Mammogram, right breast, MLO view. 49 y/o patient.
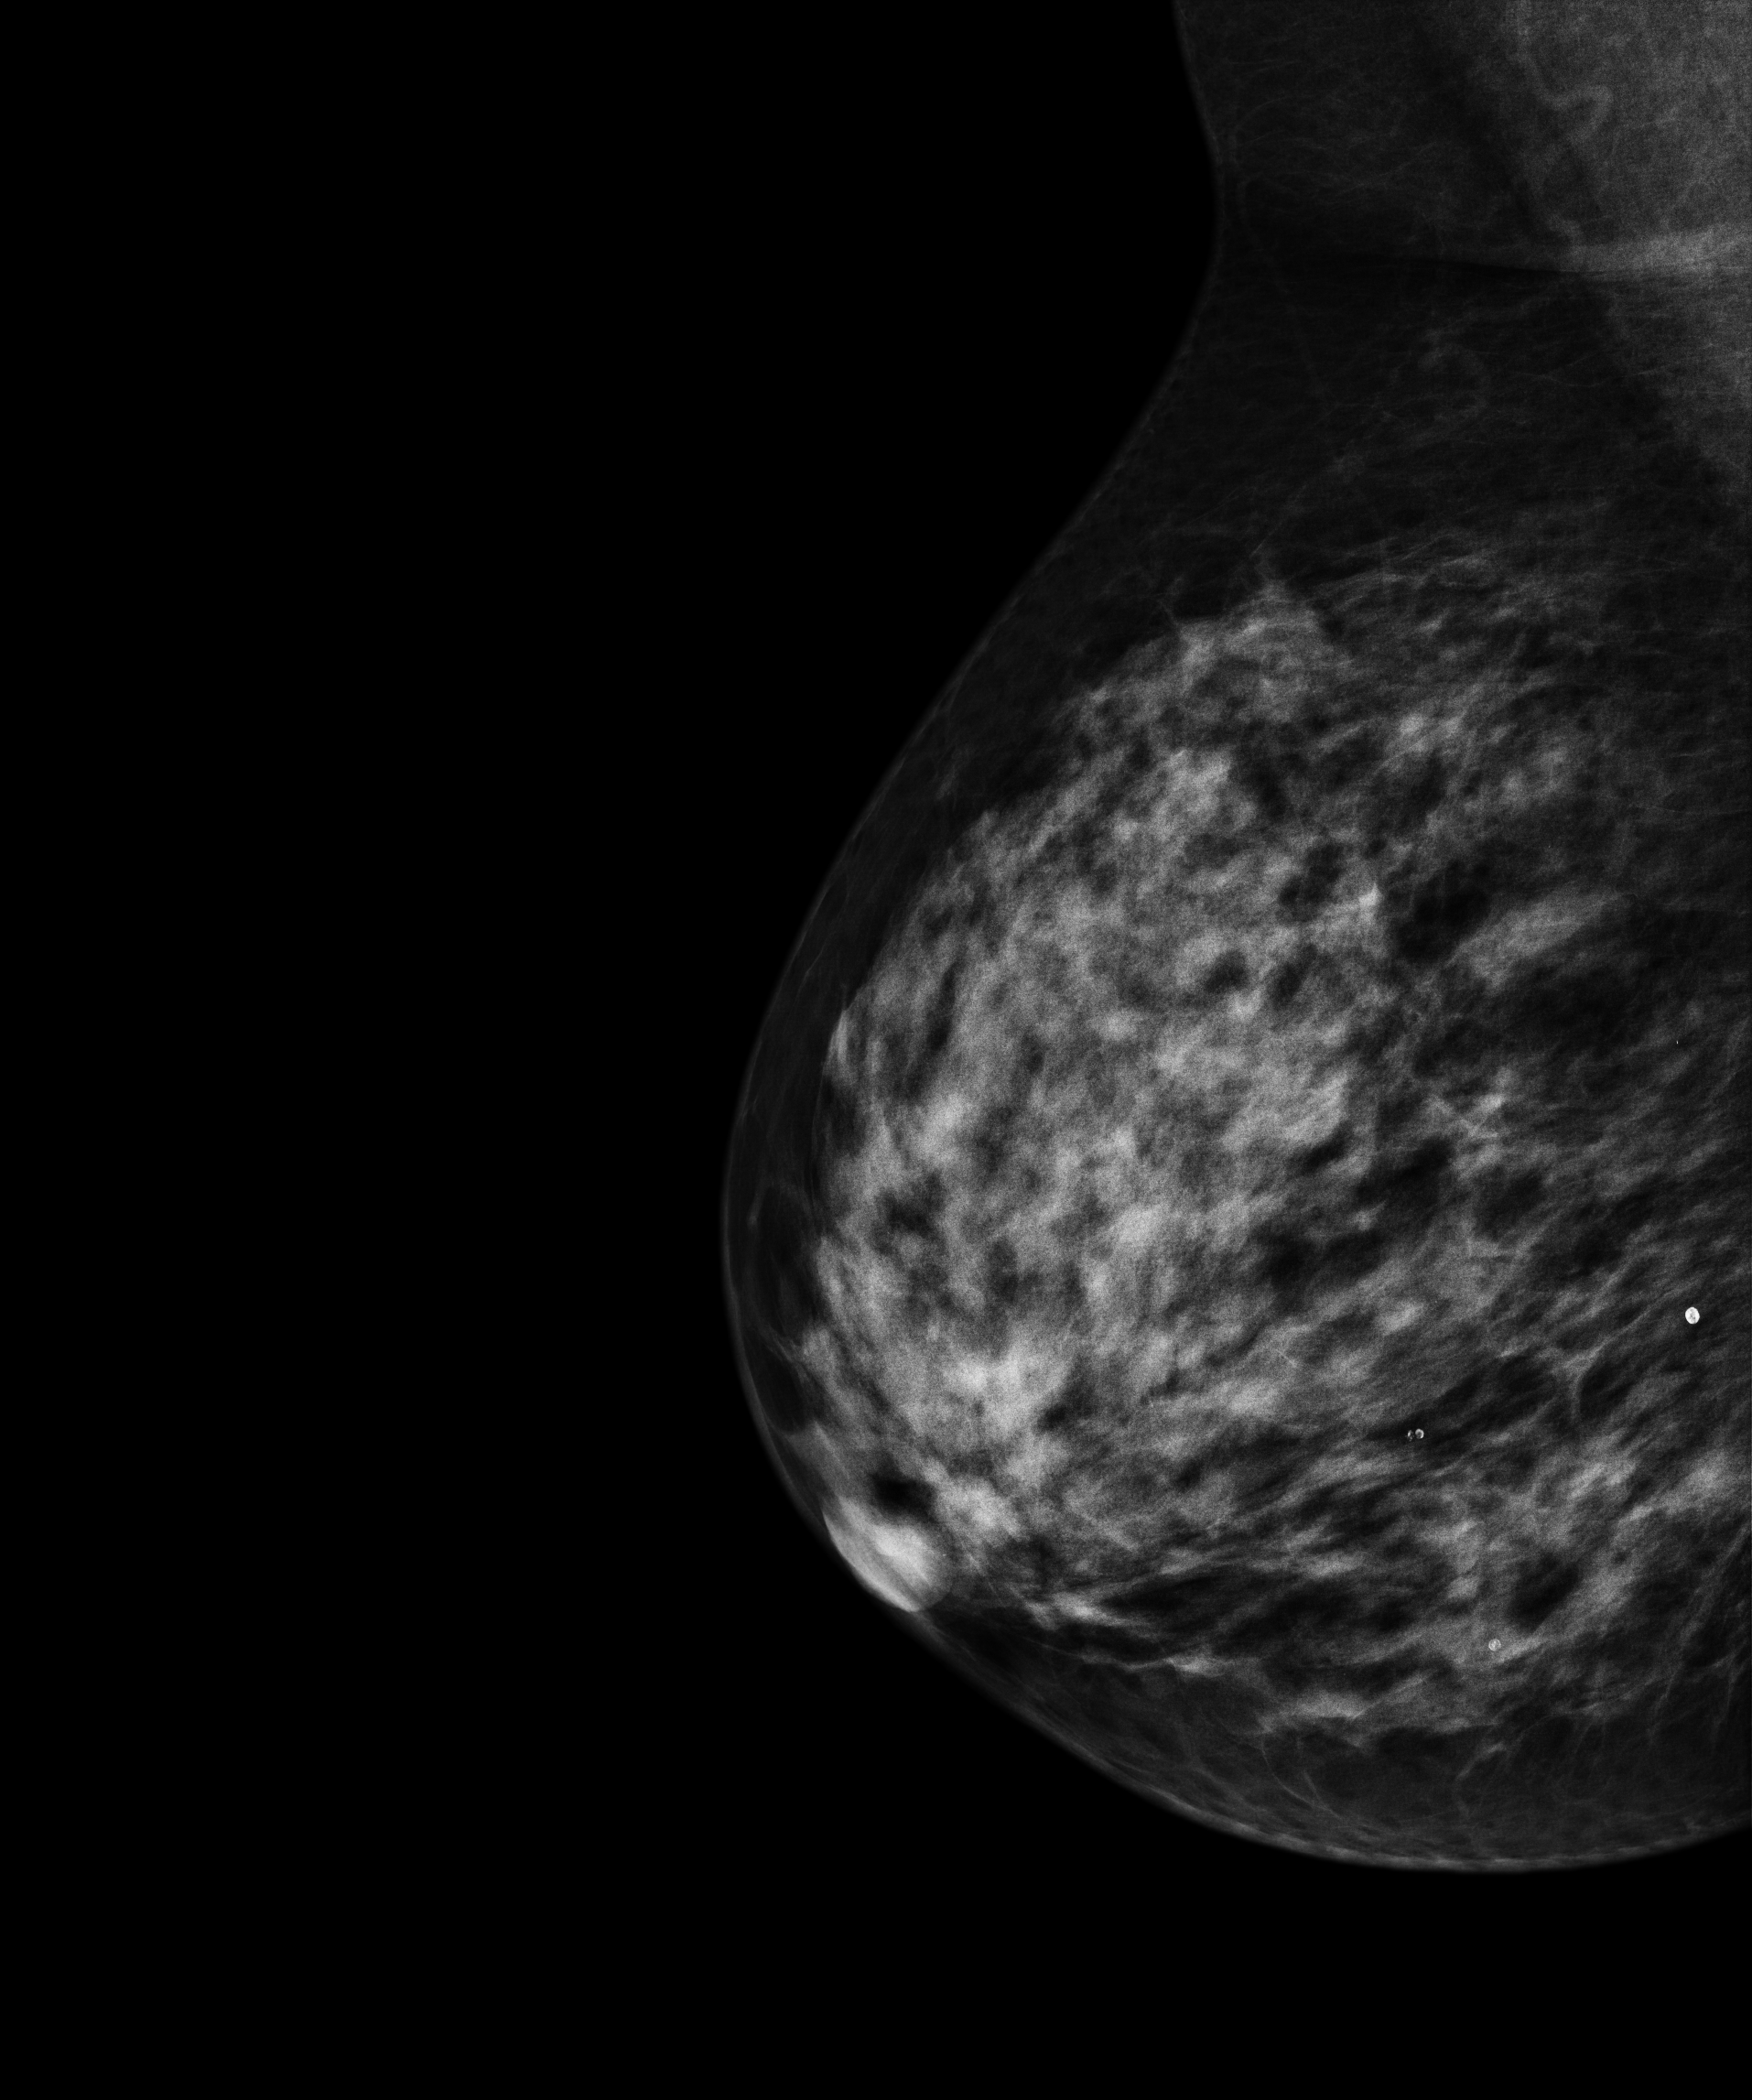
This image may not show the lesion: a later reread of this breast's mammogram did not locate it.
This breast has calcifications, biopsy-confirmed benign.